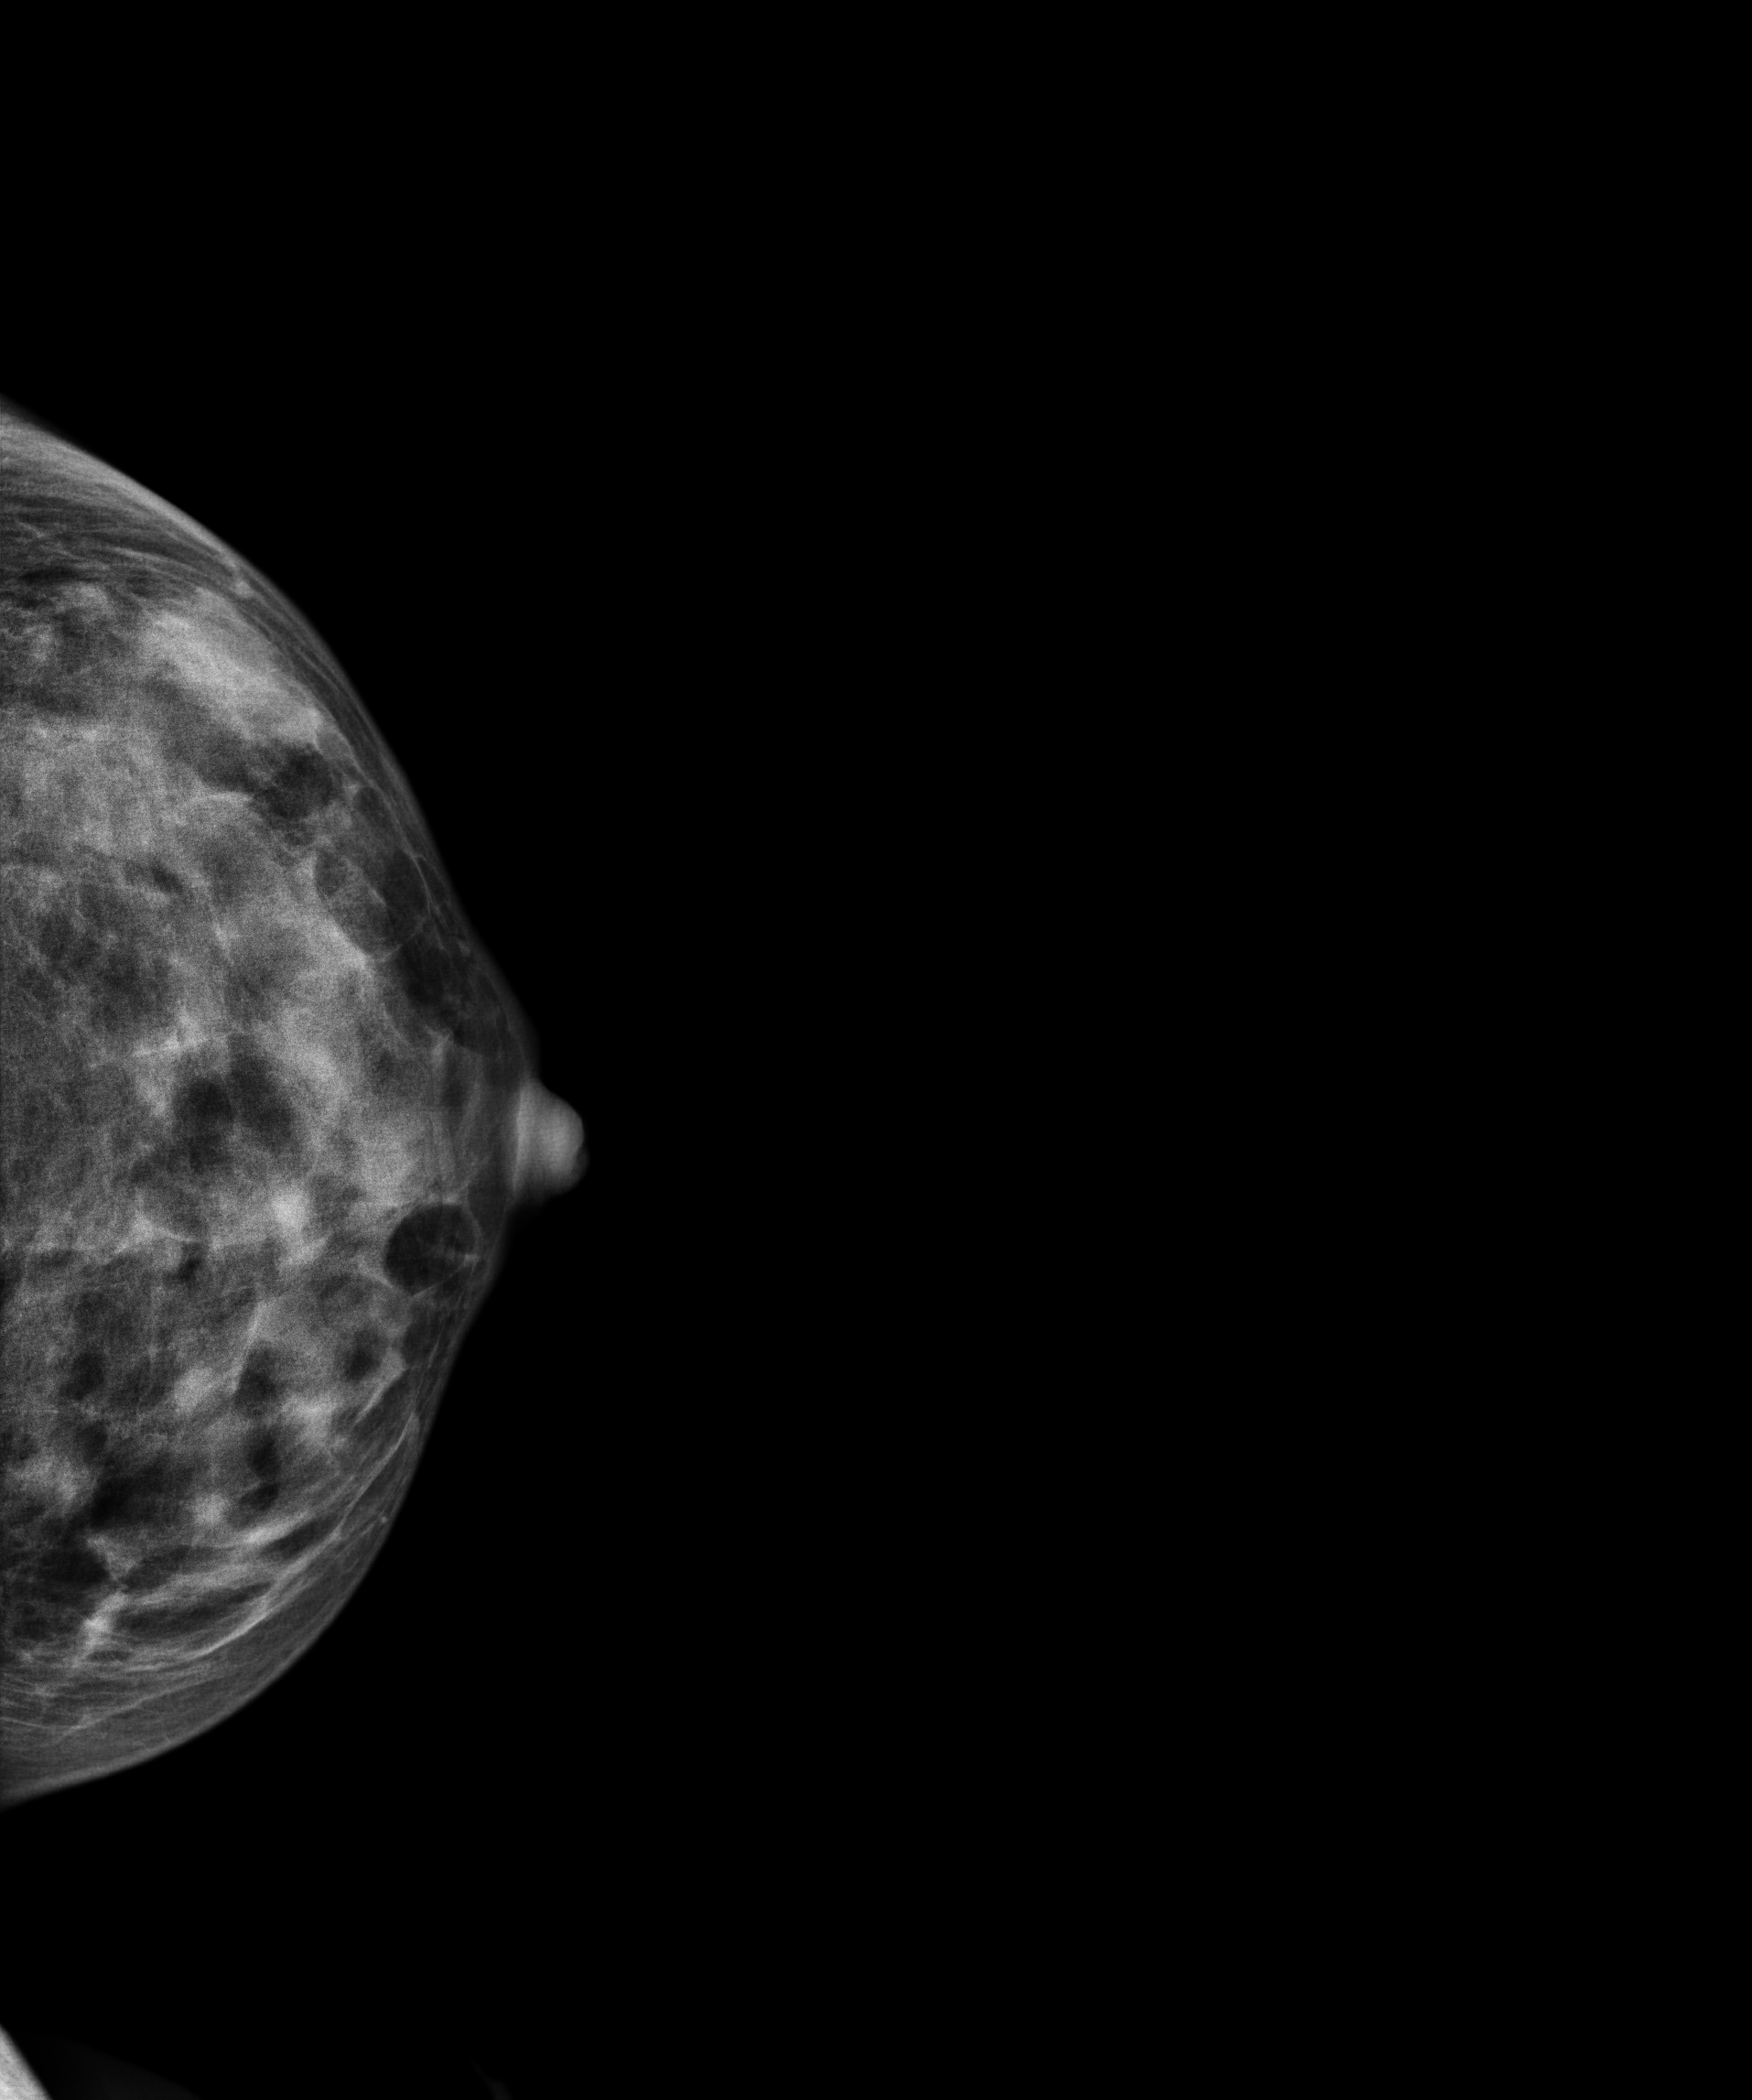
Cranio-caudal mammogram of the left breast. 38 y/o patient.
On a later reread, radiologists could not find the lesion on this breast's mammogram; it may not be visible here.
This breast has a mass, pathology-confirmed malignant. Molecular subtype: triple-negative.